Left-breast mammogram, medio-lateral oblique. 56-year-old patient.
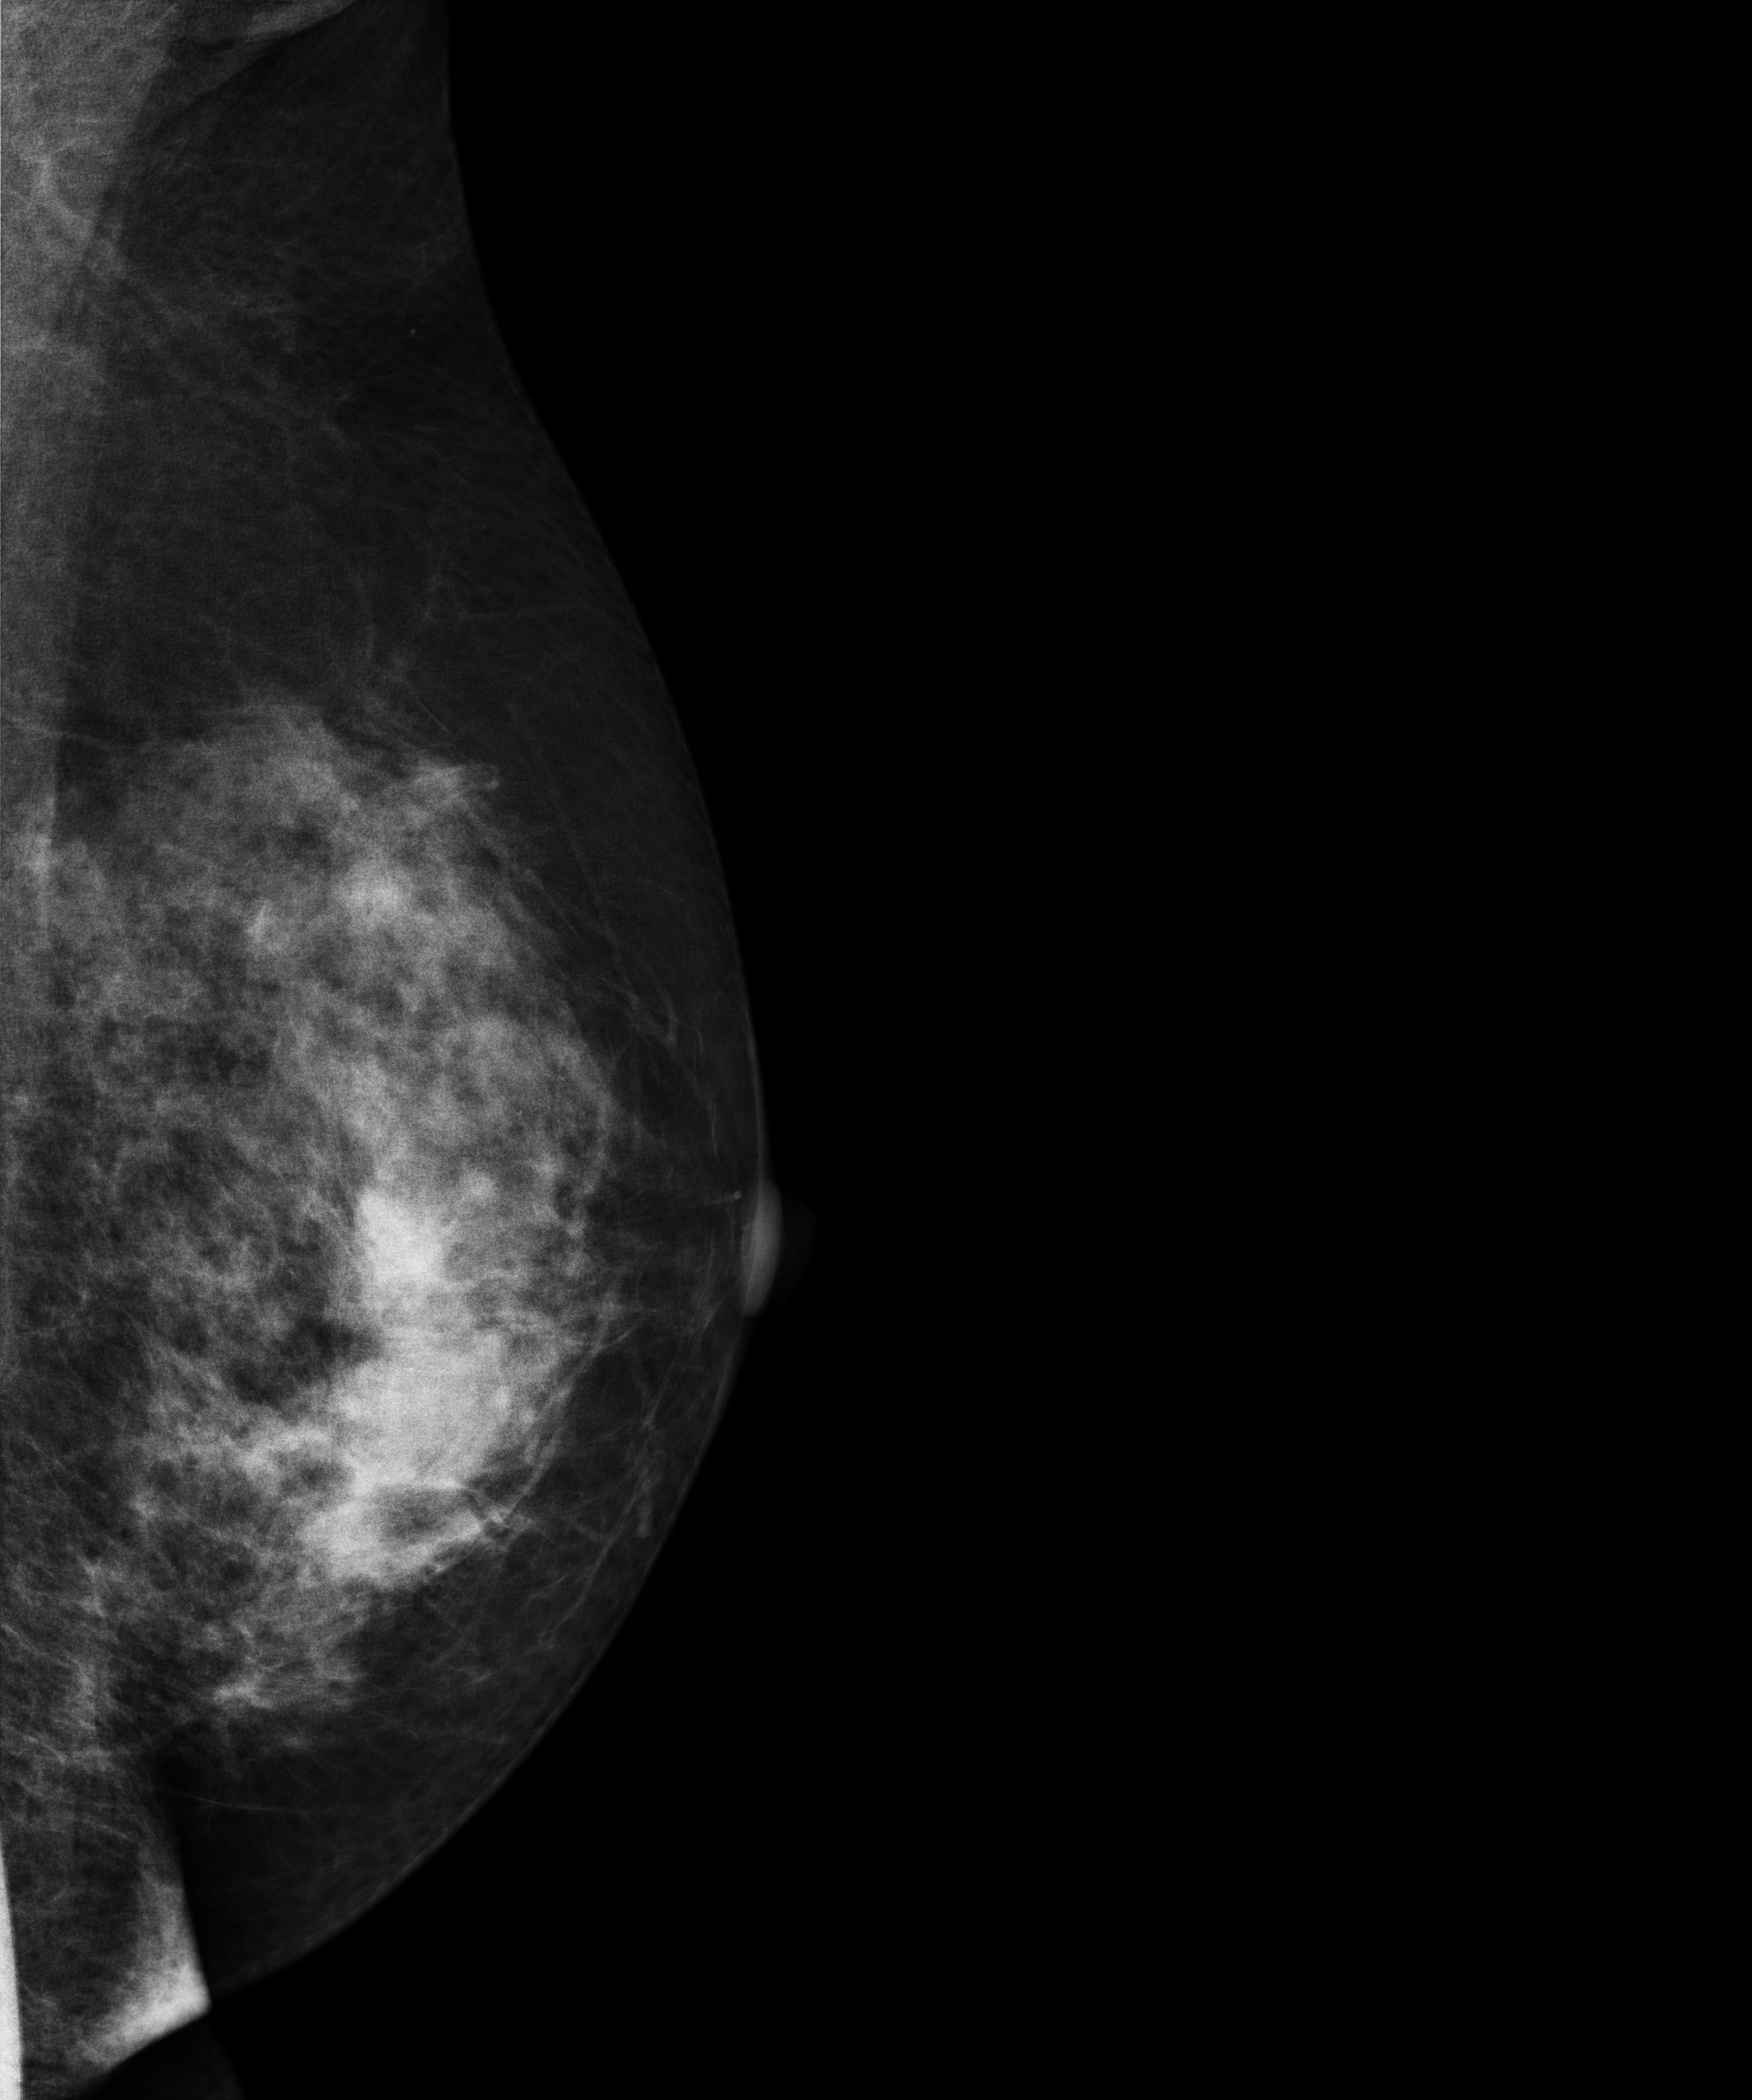
This breast has a mass, biopsy-proven malignant. Molecular subtype: luminal A.